MLO mammogram of the left breast. 60 y/o patient.
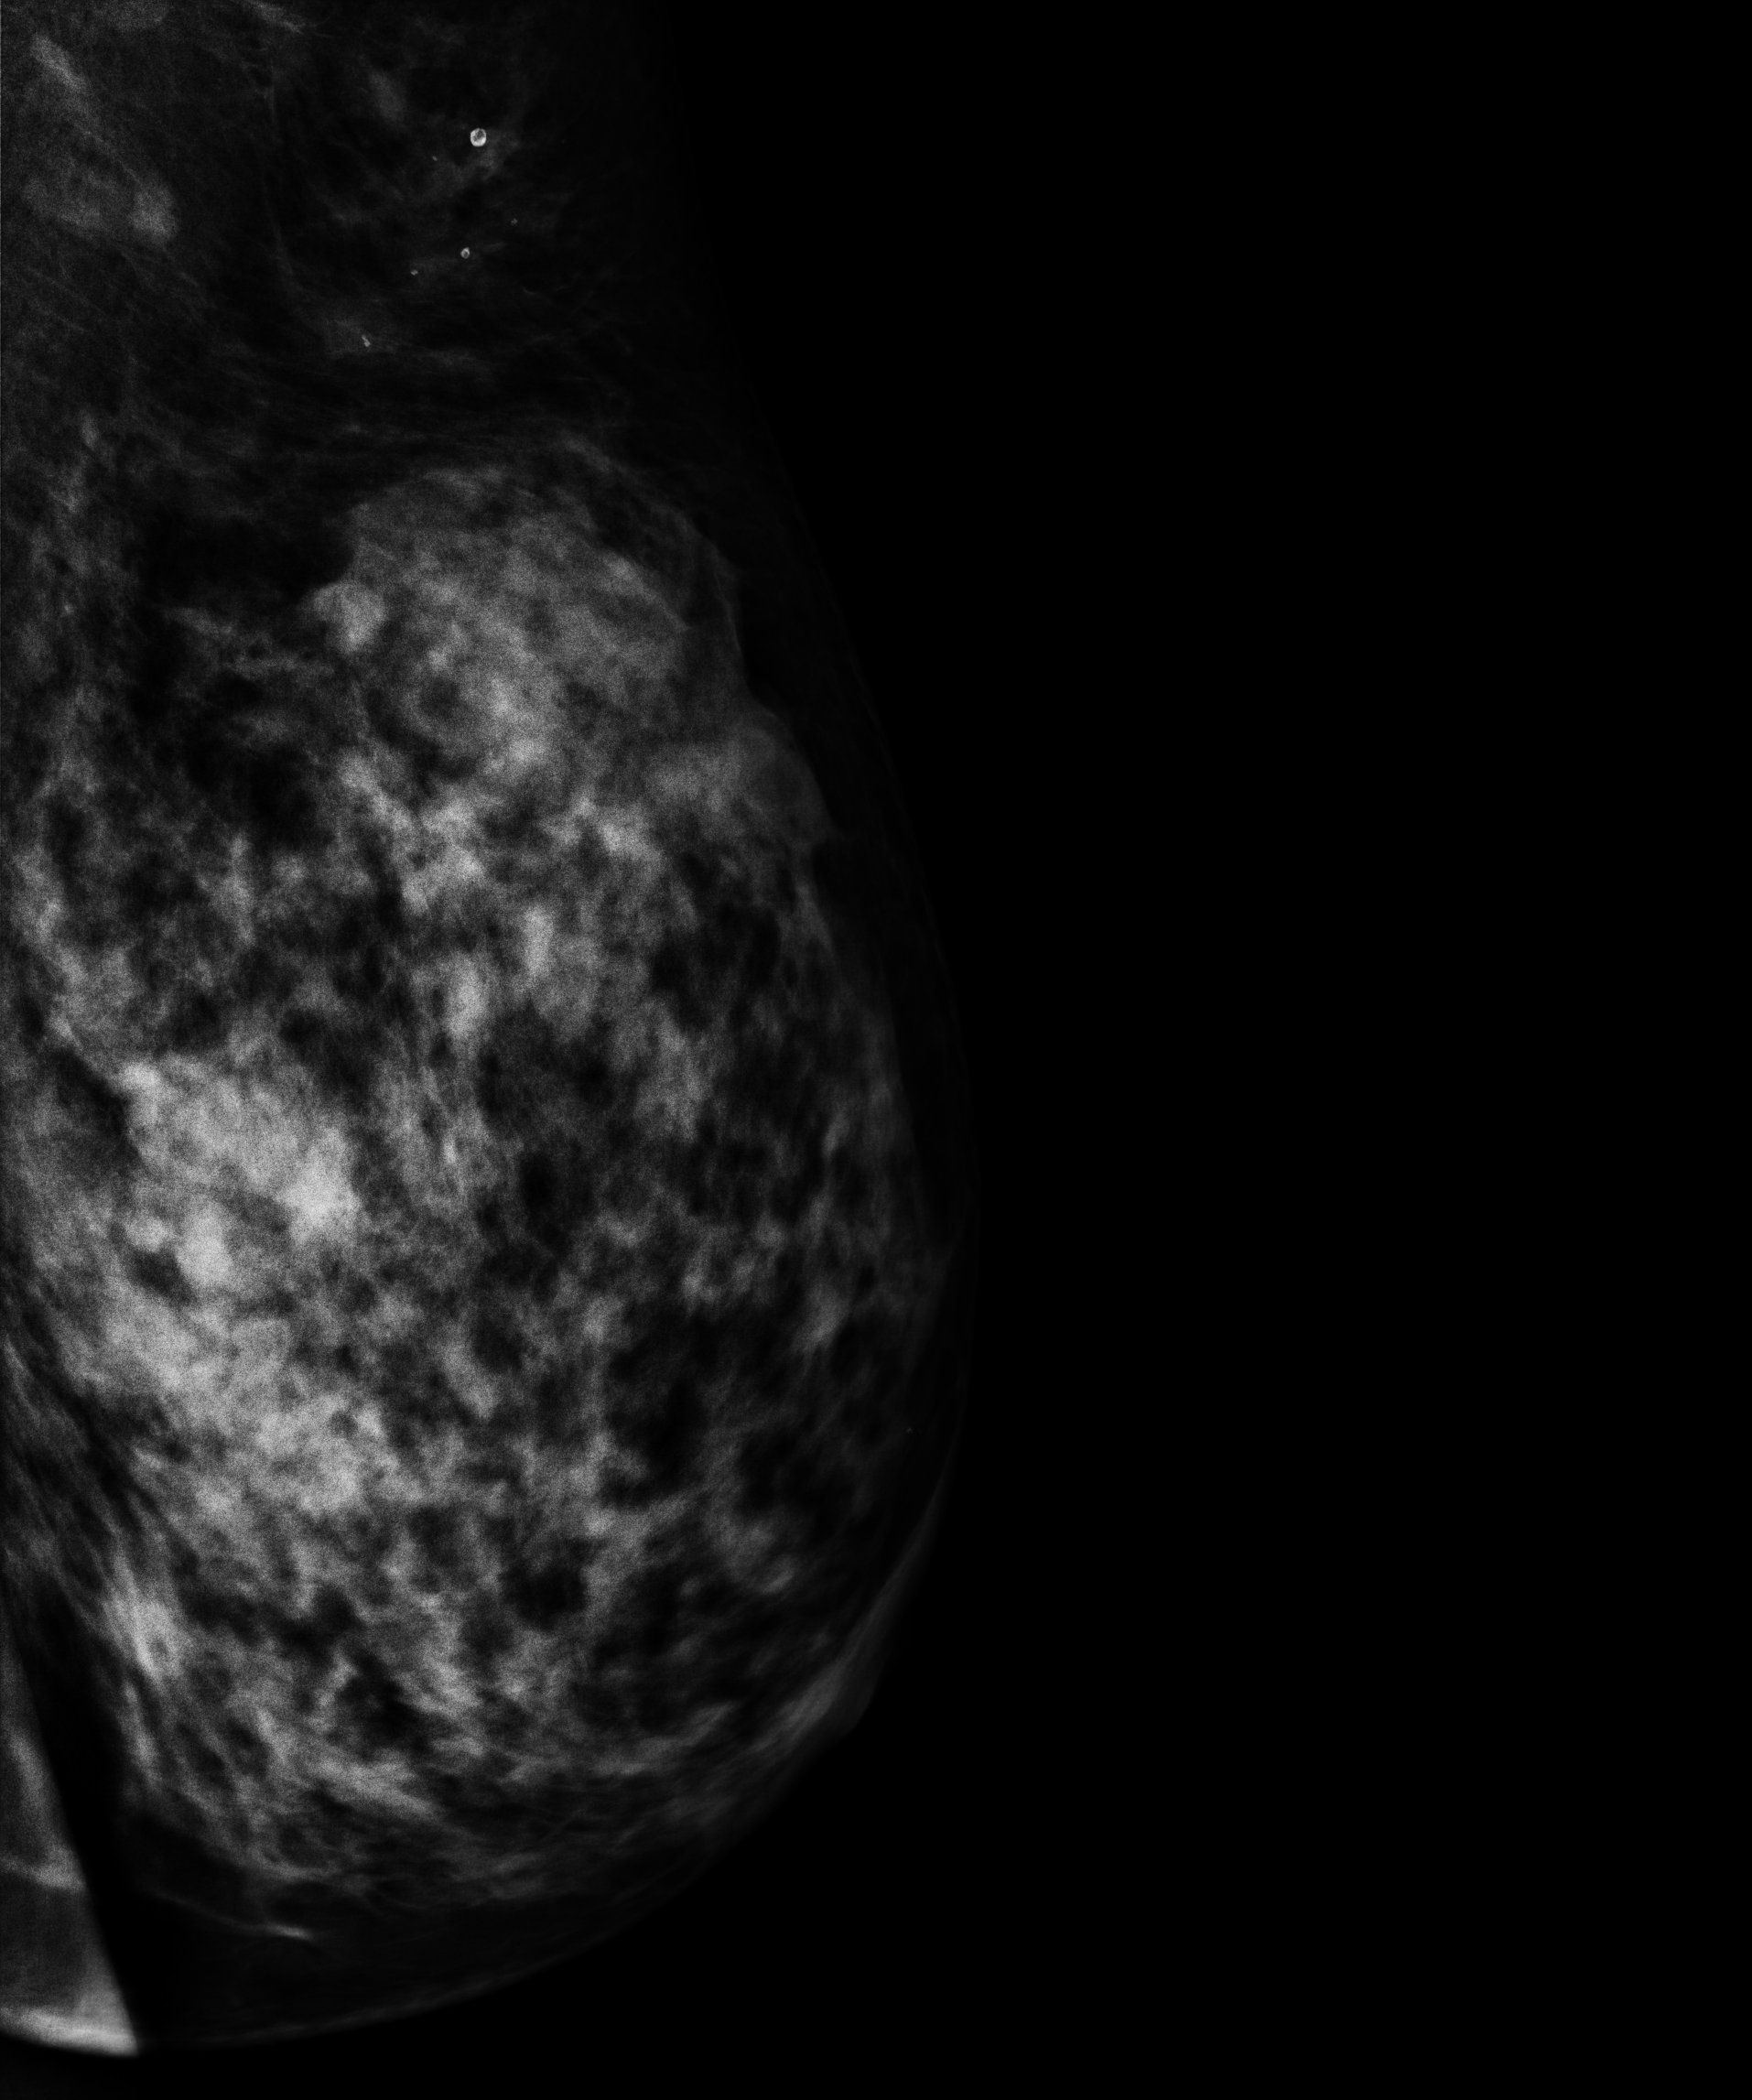
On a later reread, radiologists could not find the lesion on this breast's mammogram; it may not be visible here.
This breast has a mass, histologically confirmed benign.